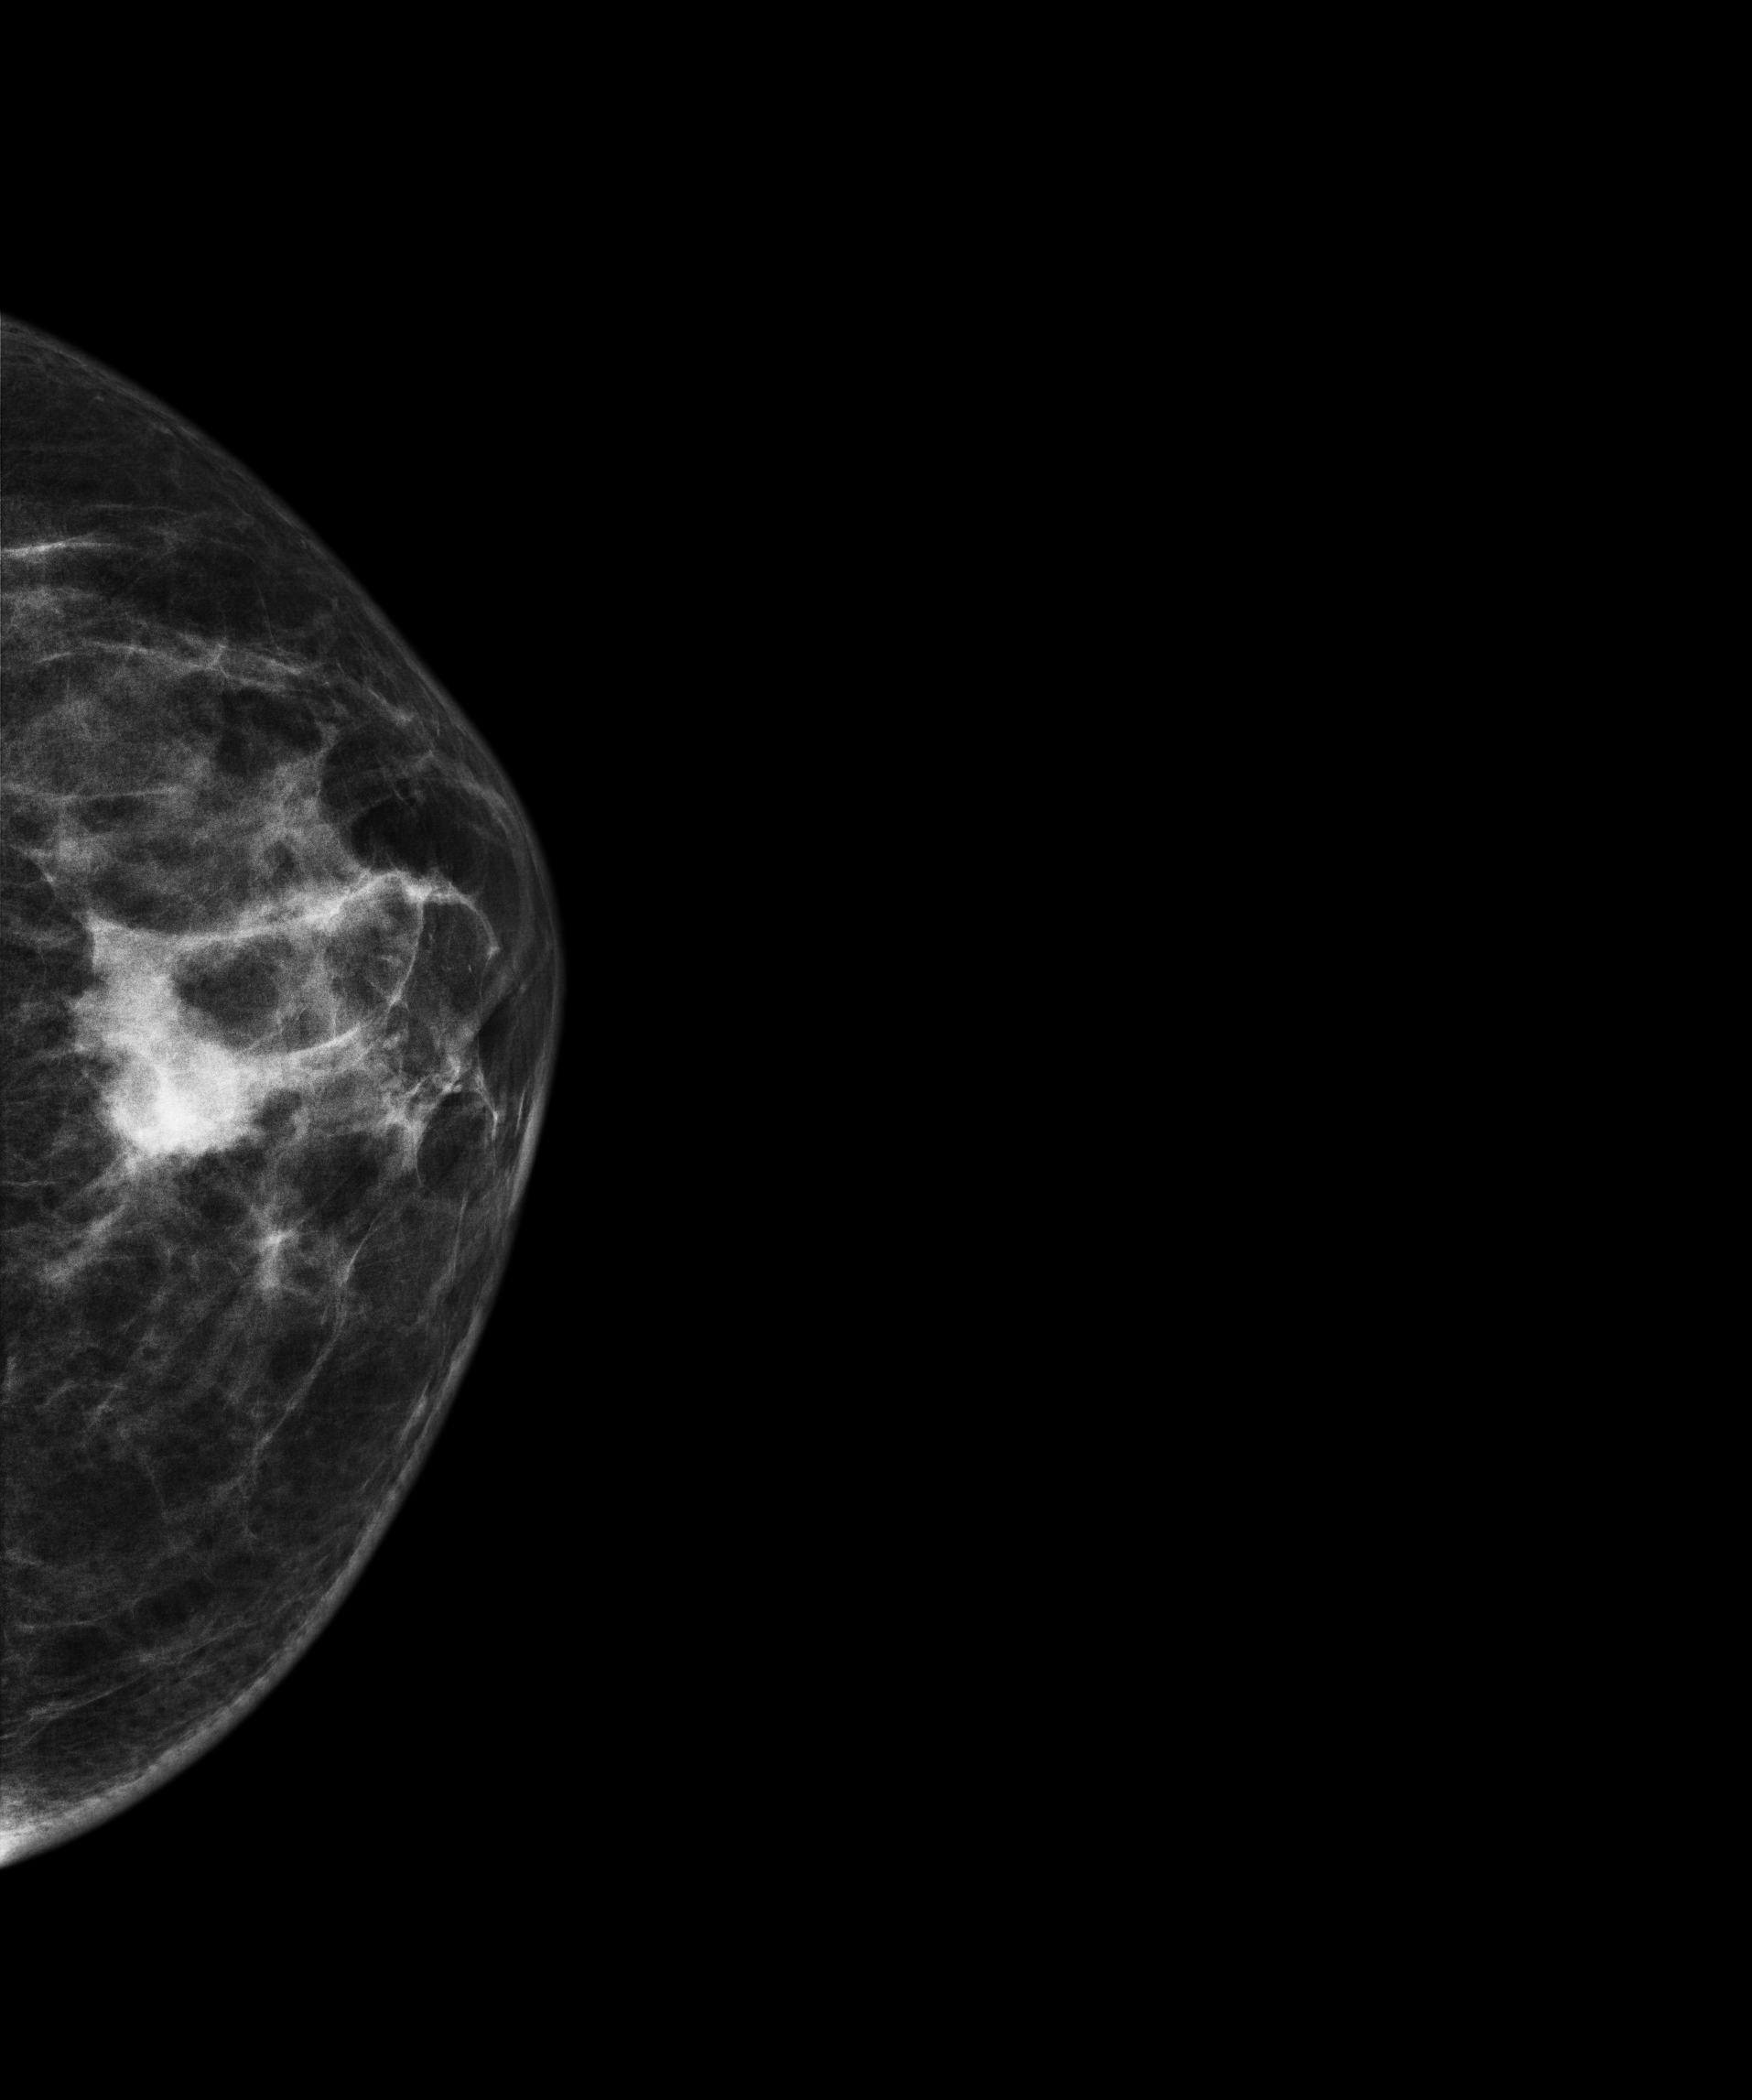
CC mammogram of the left breast. 41-year-old patient.
This breast has a mass, histologically confirmed malignant. Molecular subtype: triple-negative.